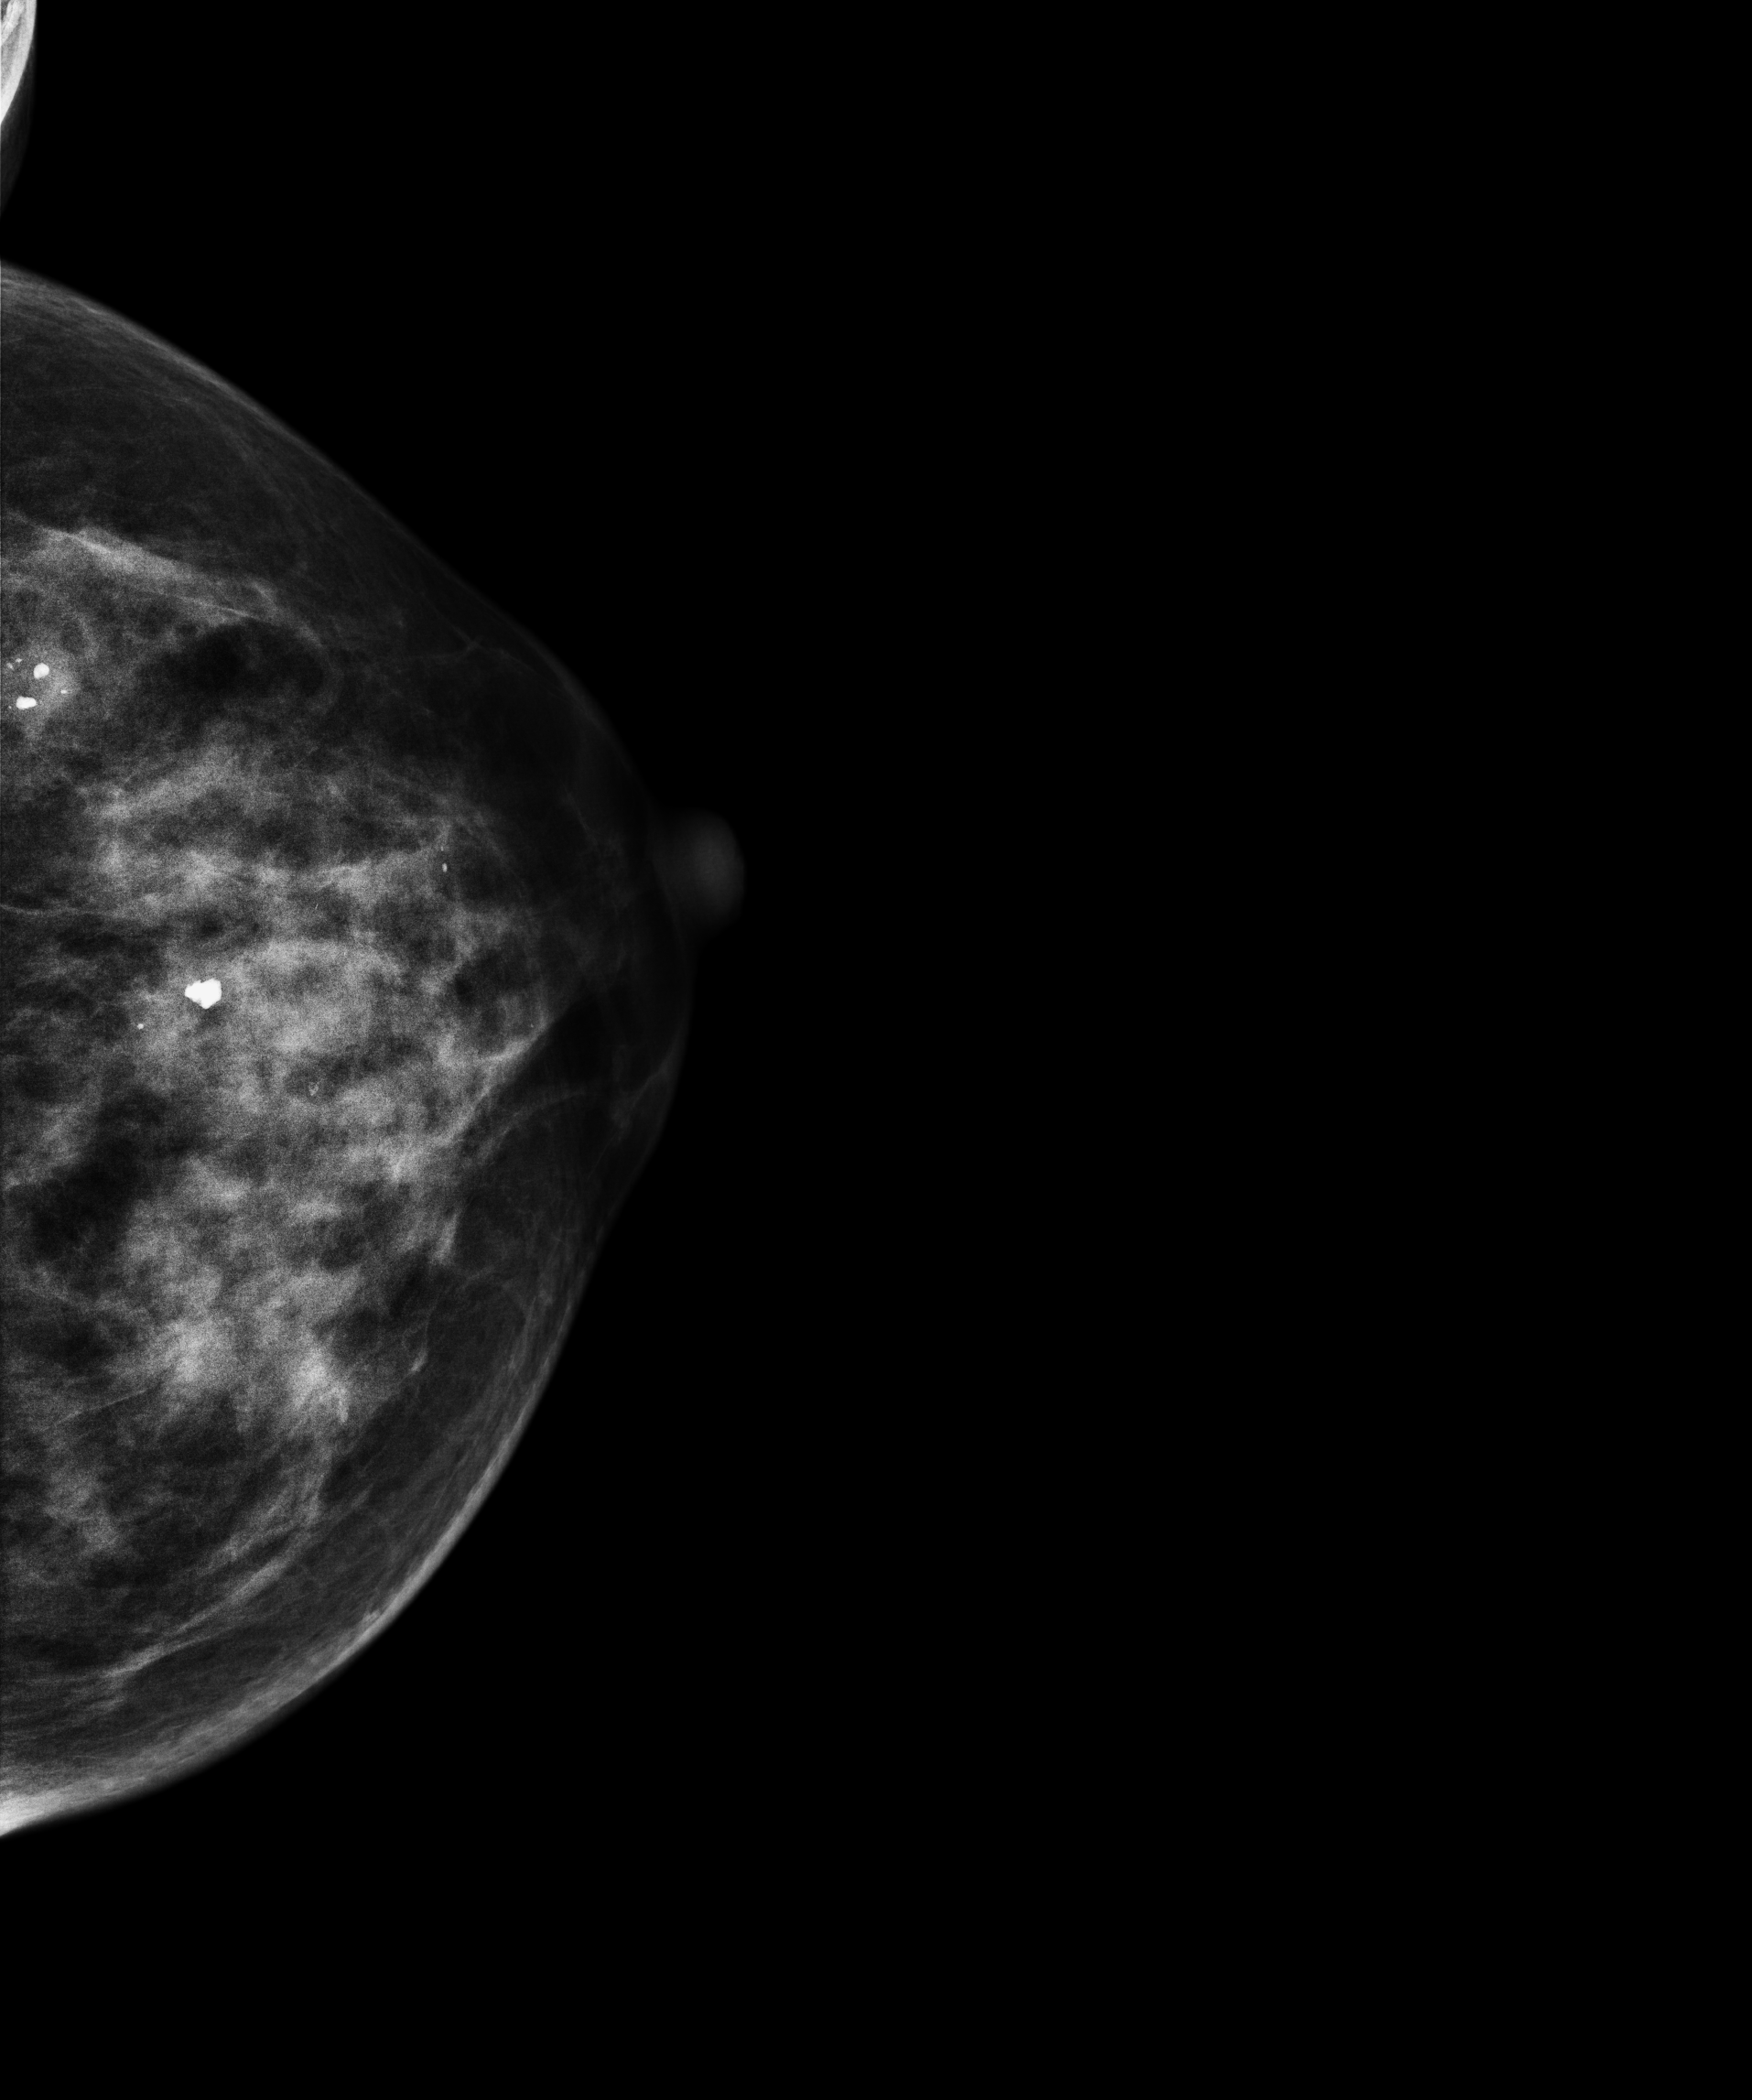
Mammogram, left breast, cranio-caudal view. Patient age 52.
This breast has a mass and calcifications, biopsy-confirmed benign.